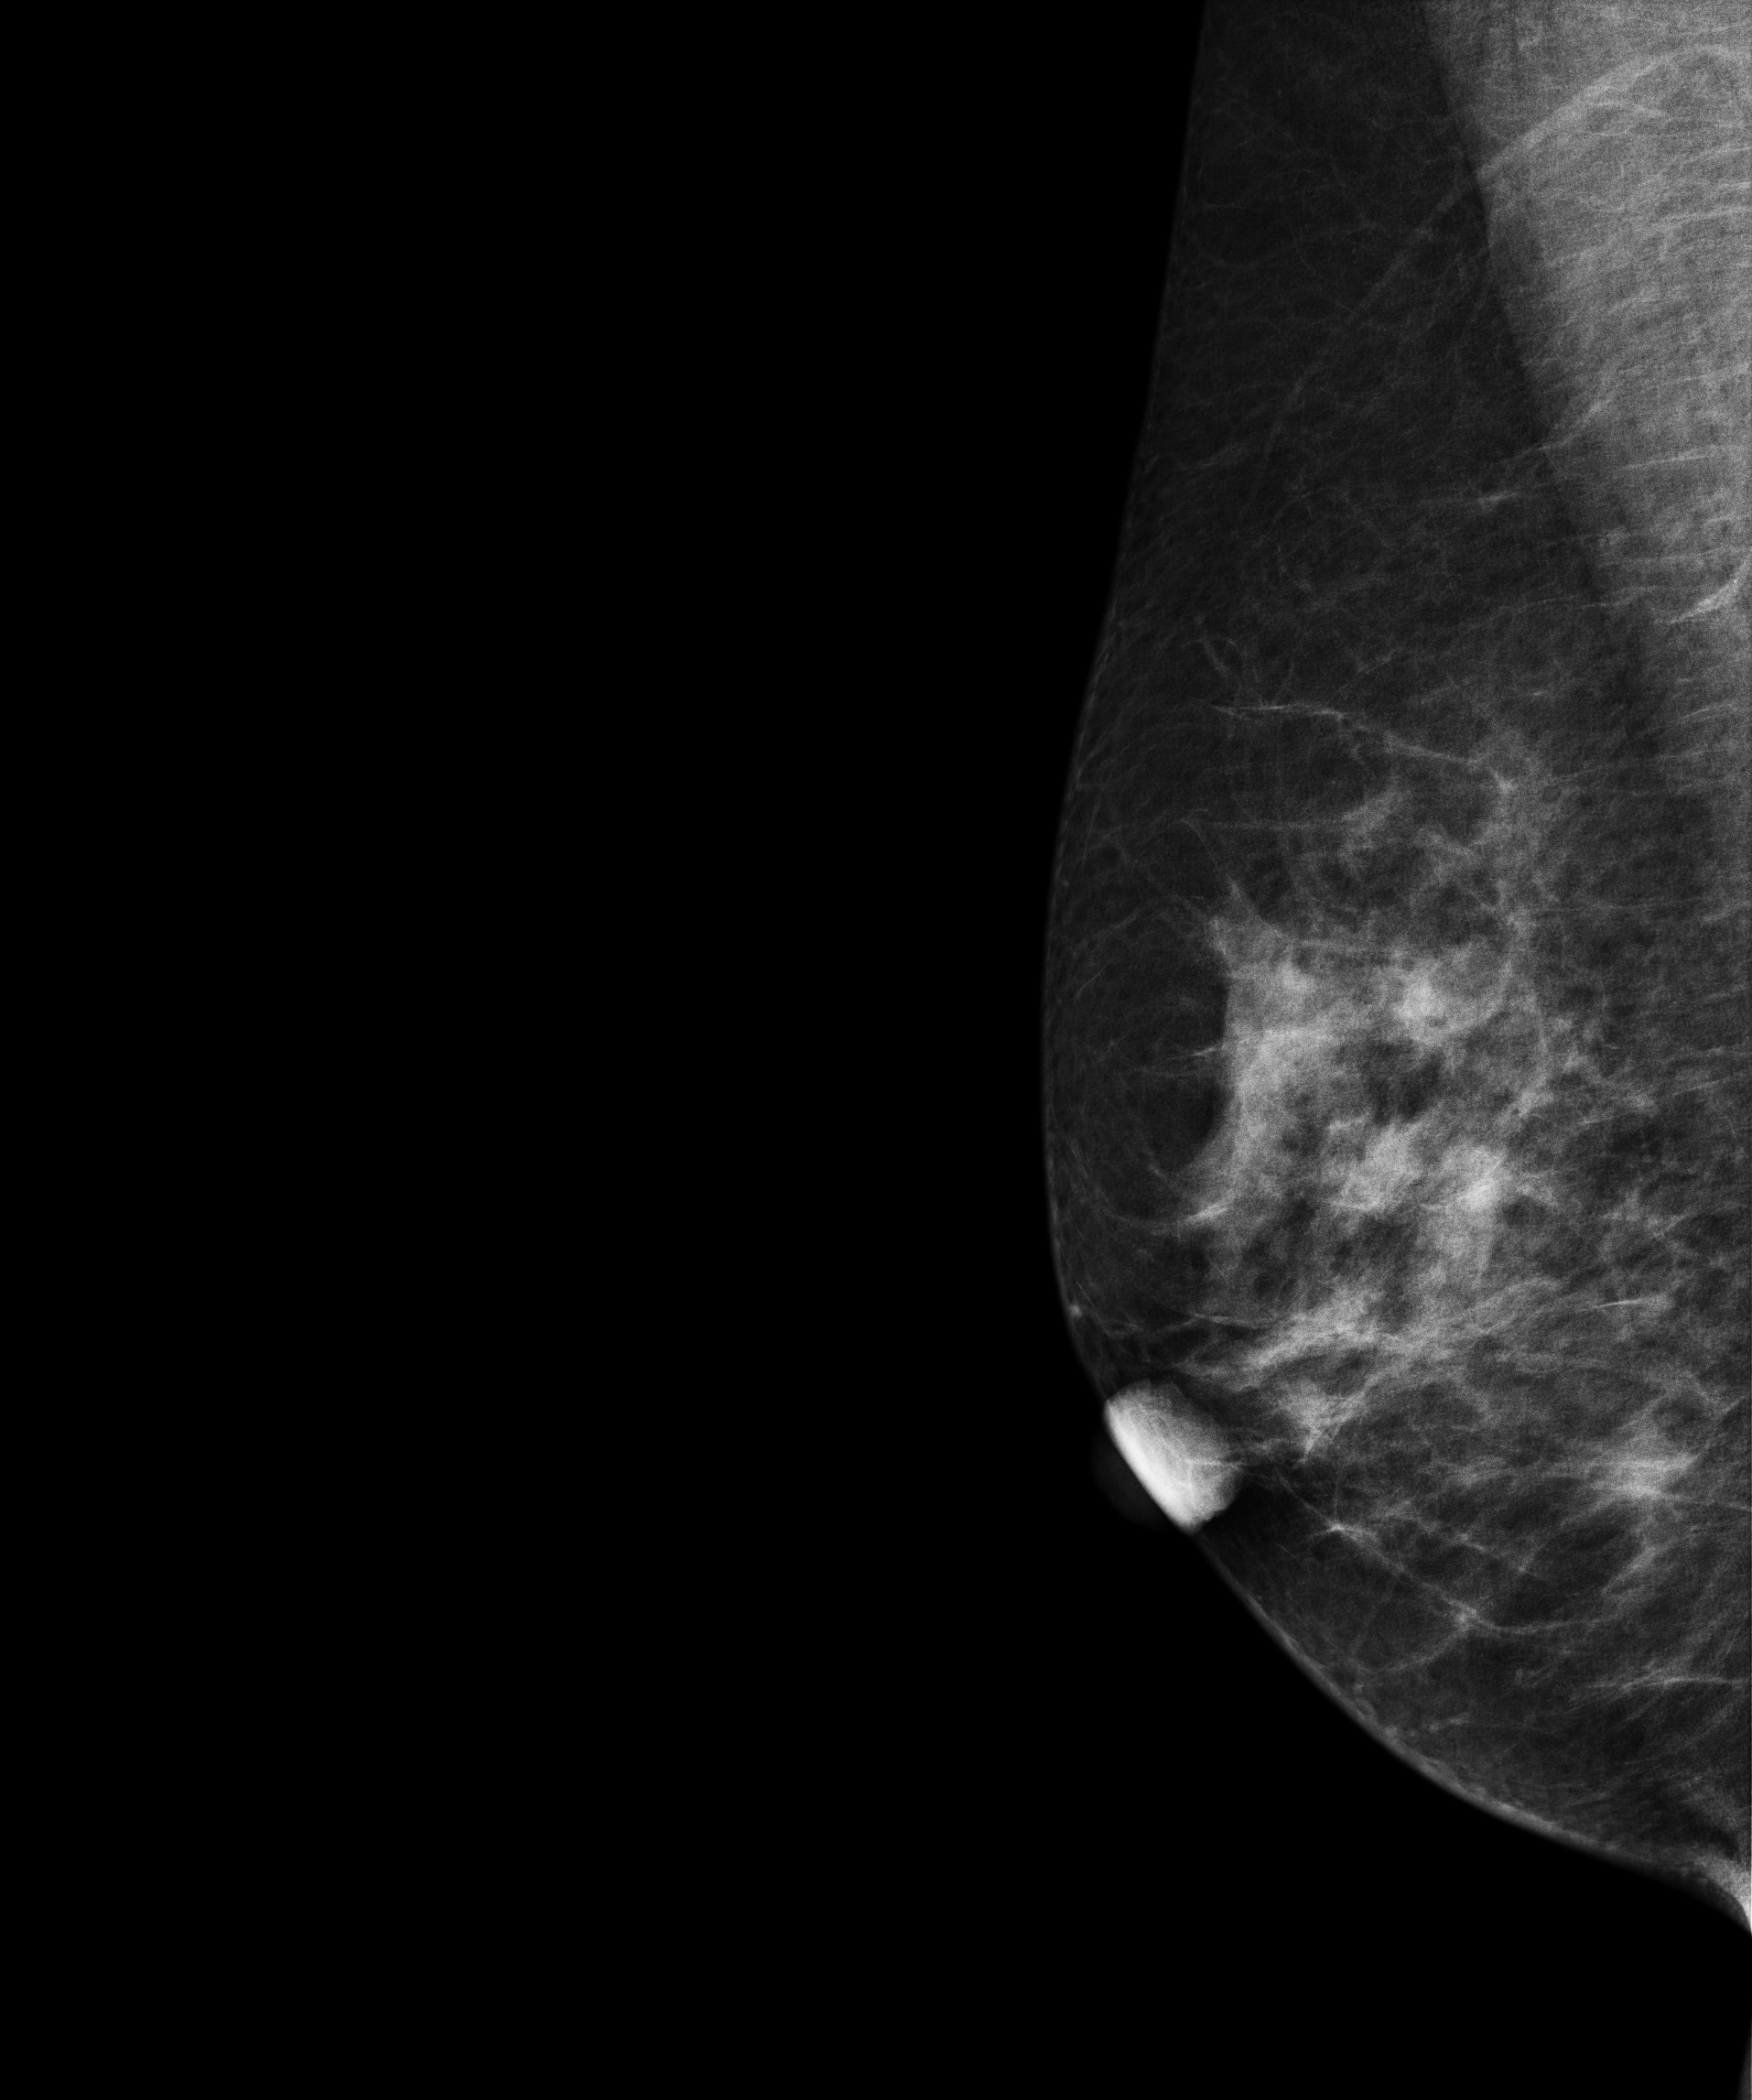
Right-breast mammogram, medio-lateral oblique. 57 y/o patient.
Contralateral breast — no documented abnormality on this side.